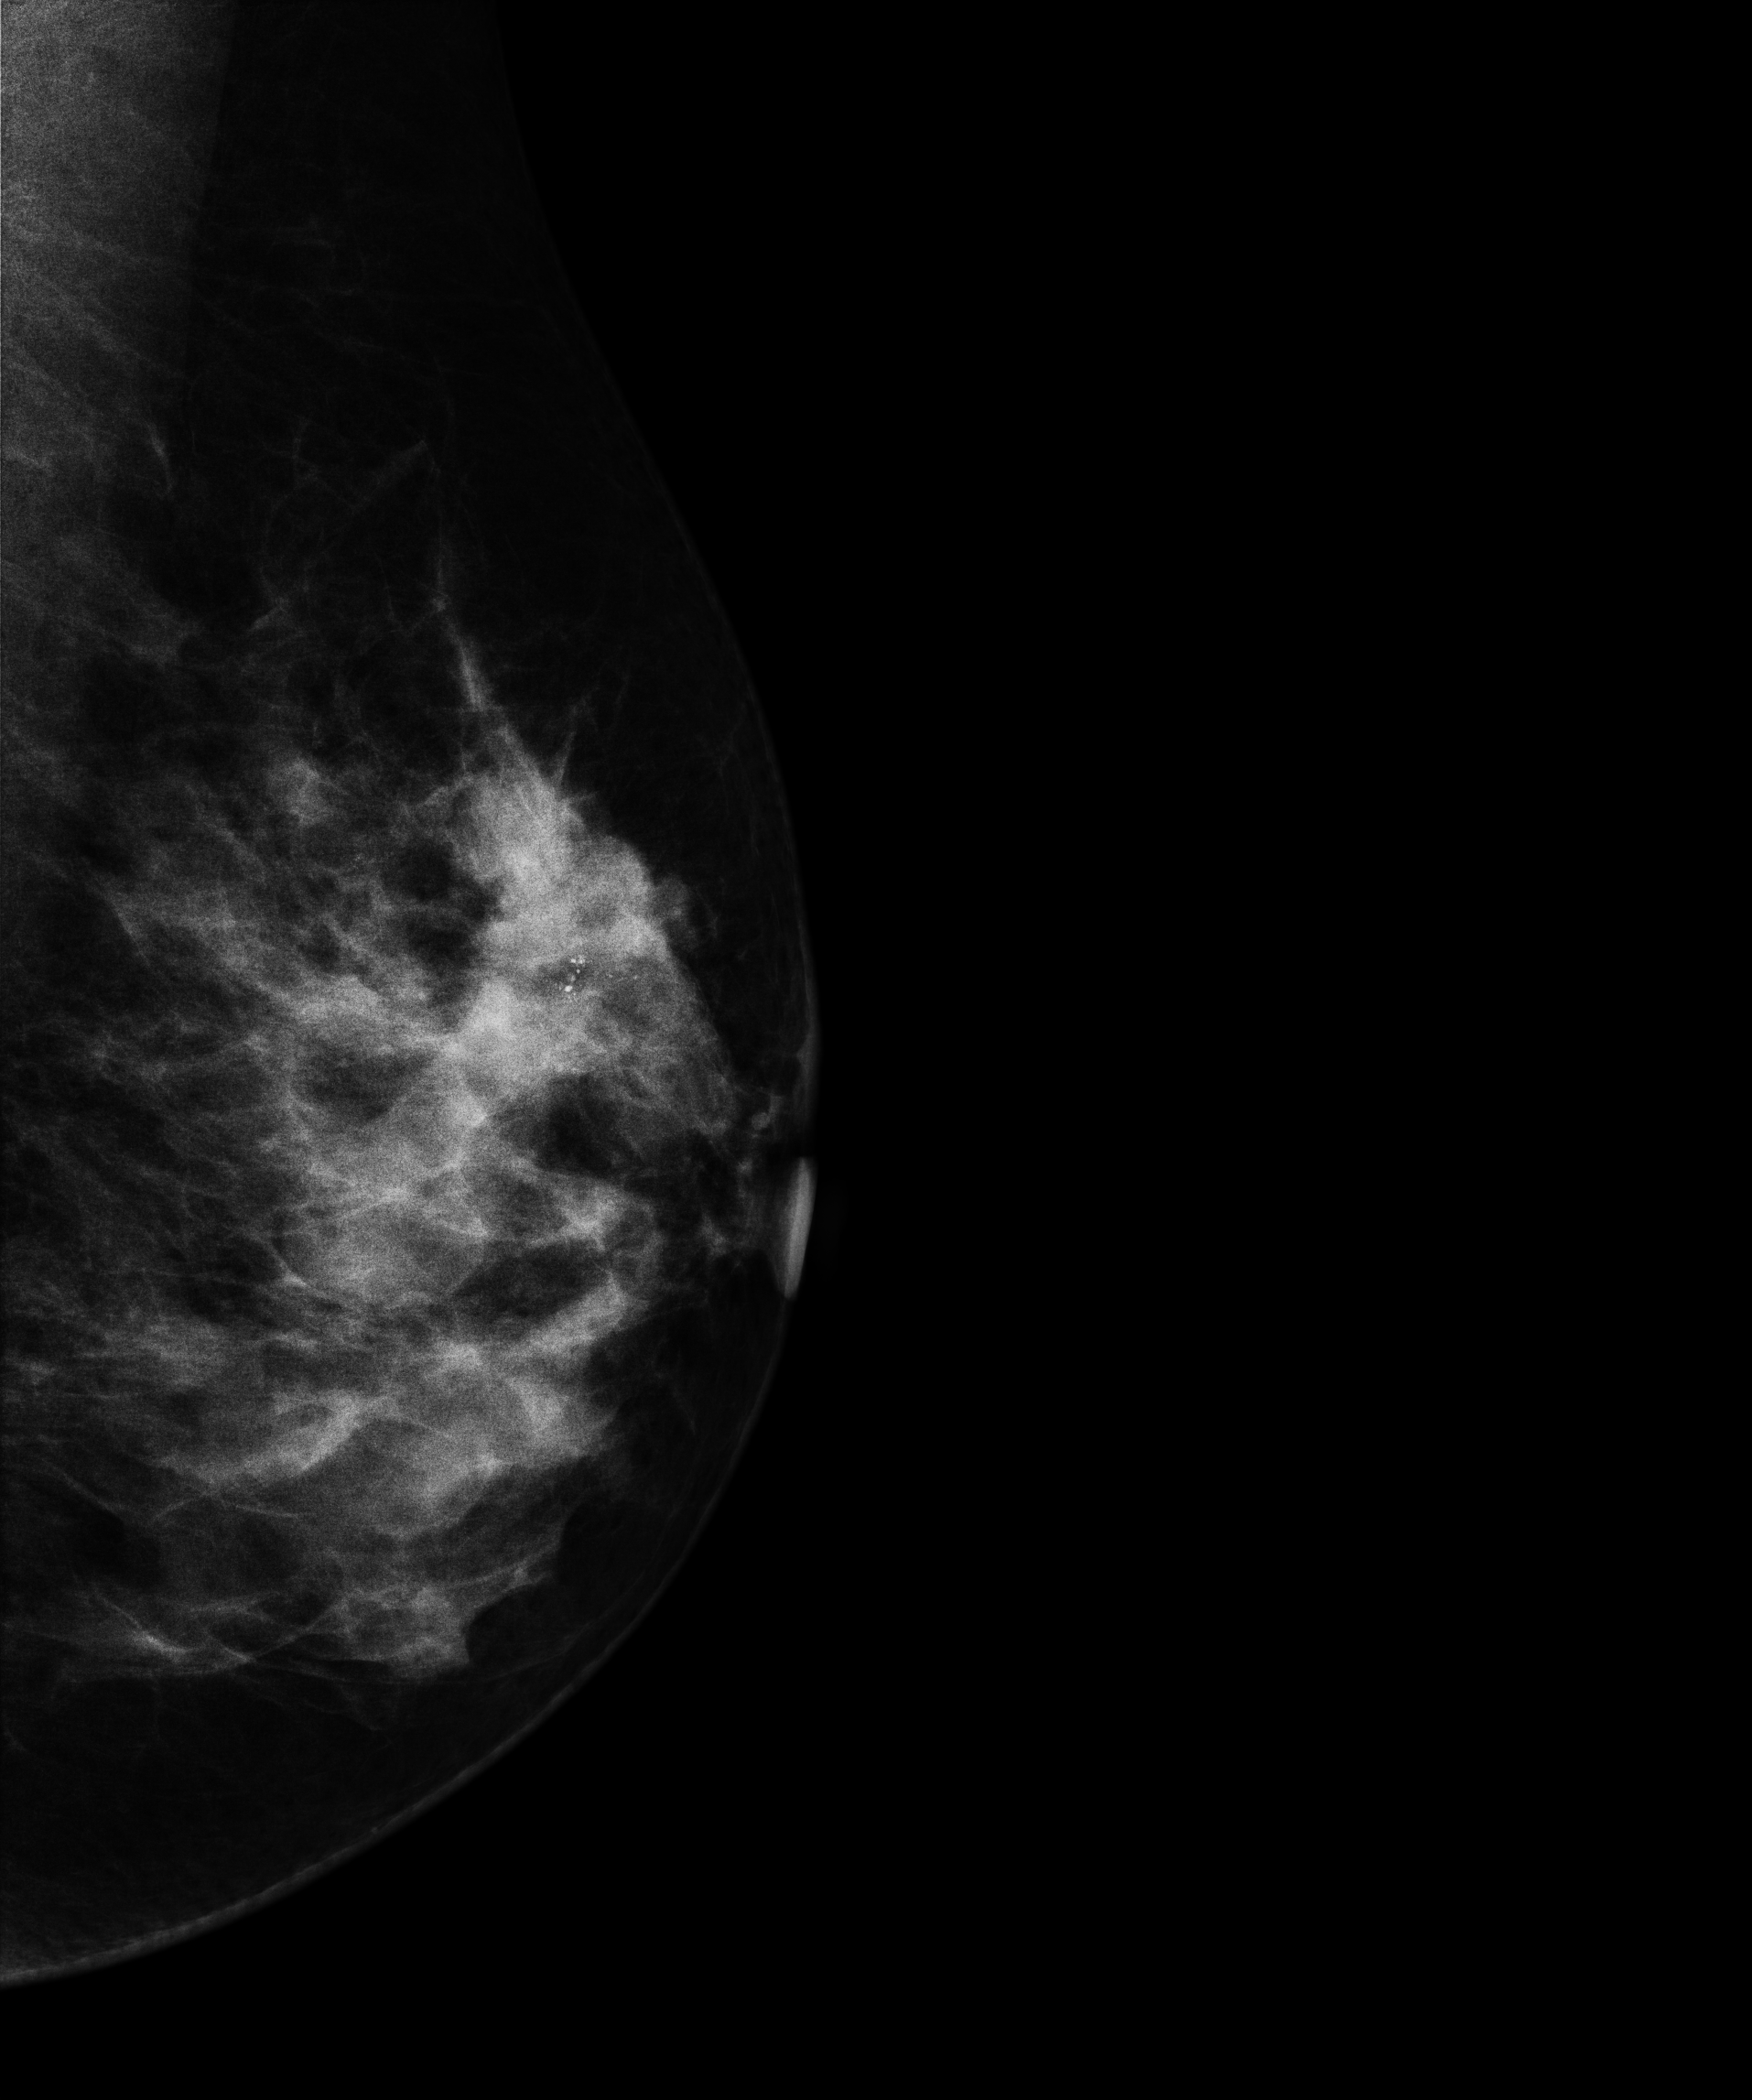
Mammogram — left medio-lateral oblique. Patient age 51.
This breast has a mass and calcifications, pathology-confirmed malignant. Molecular subtype: luminal B.